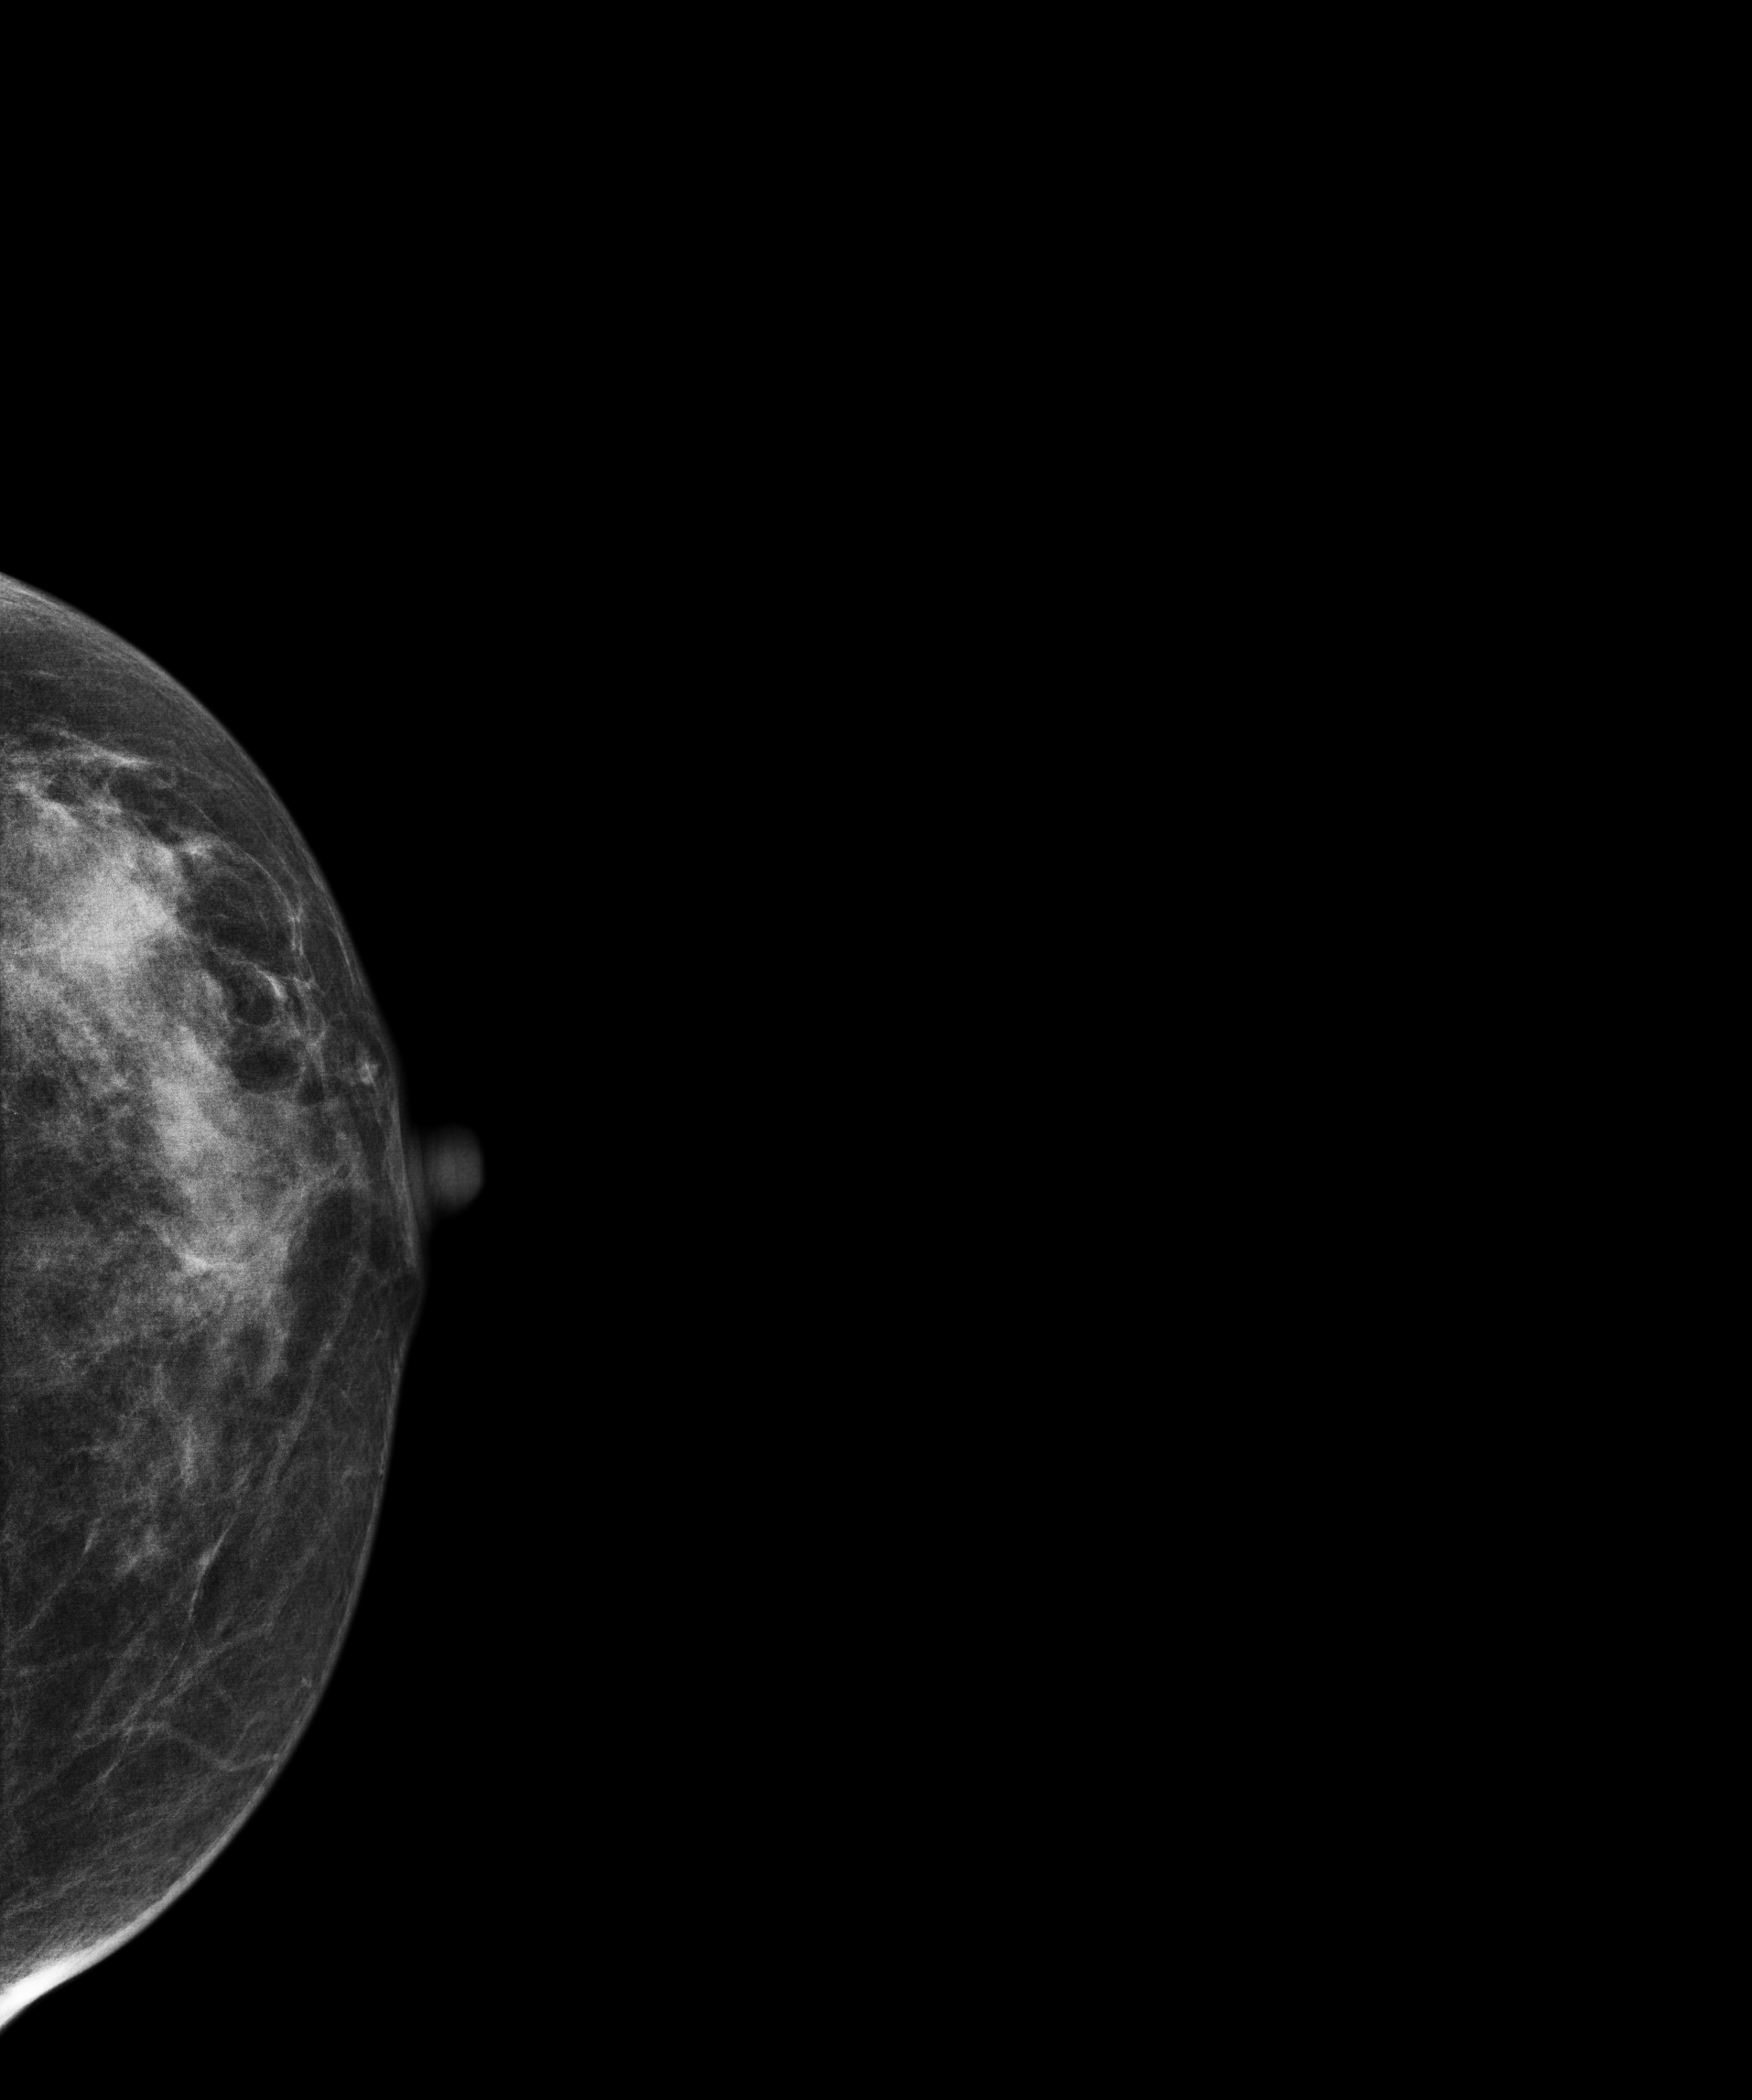
CC mammogram of the left breast. 59 y/o patient.
This breast has a mass, histologically confirmed malignant. Molecular subtype: triple-negative.